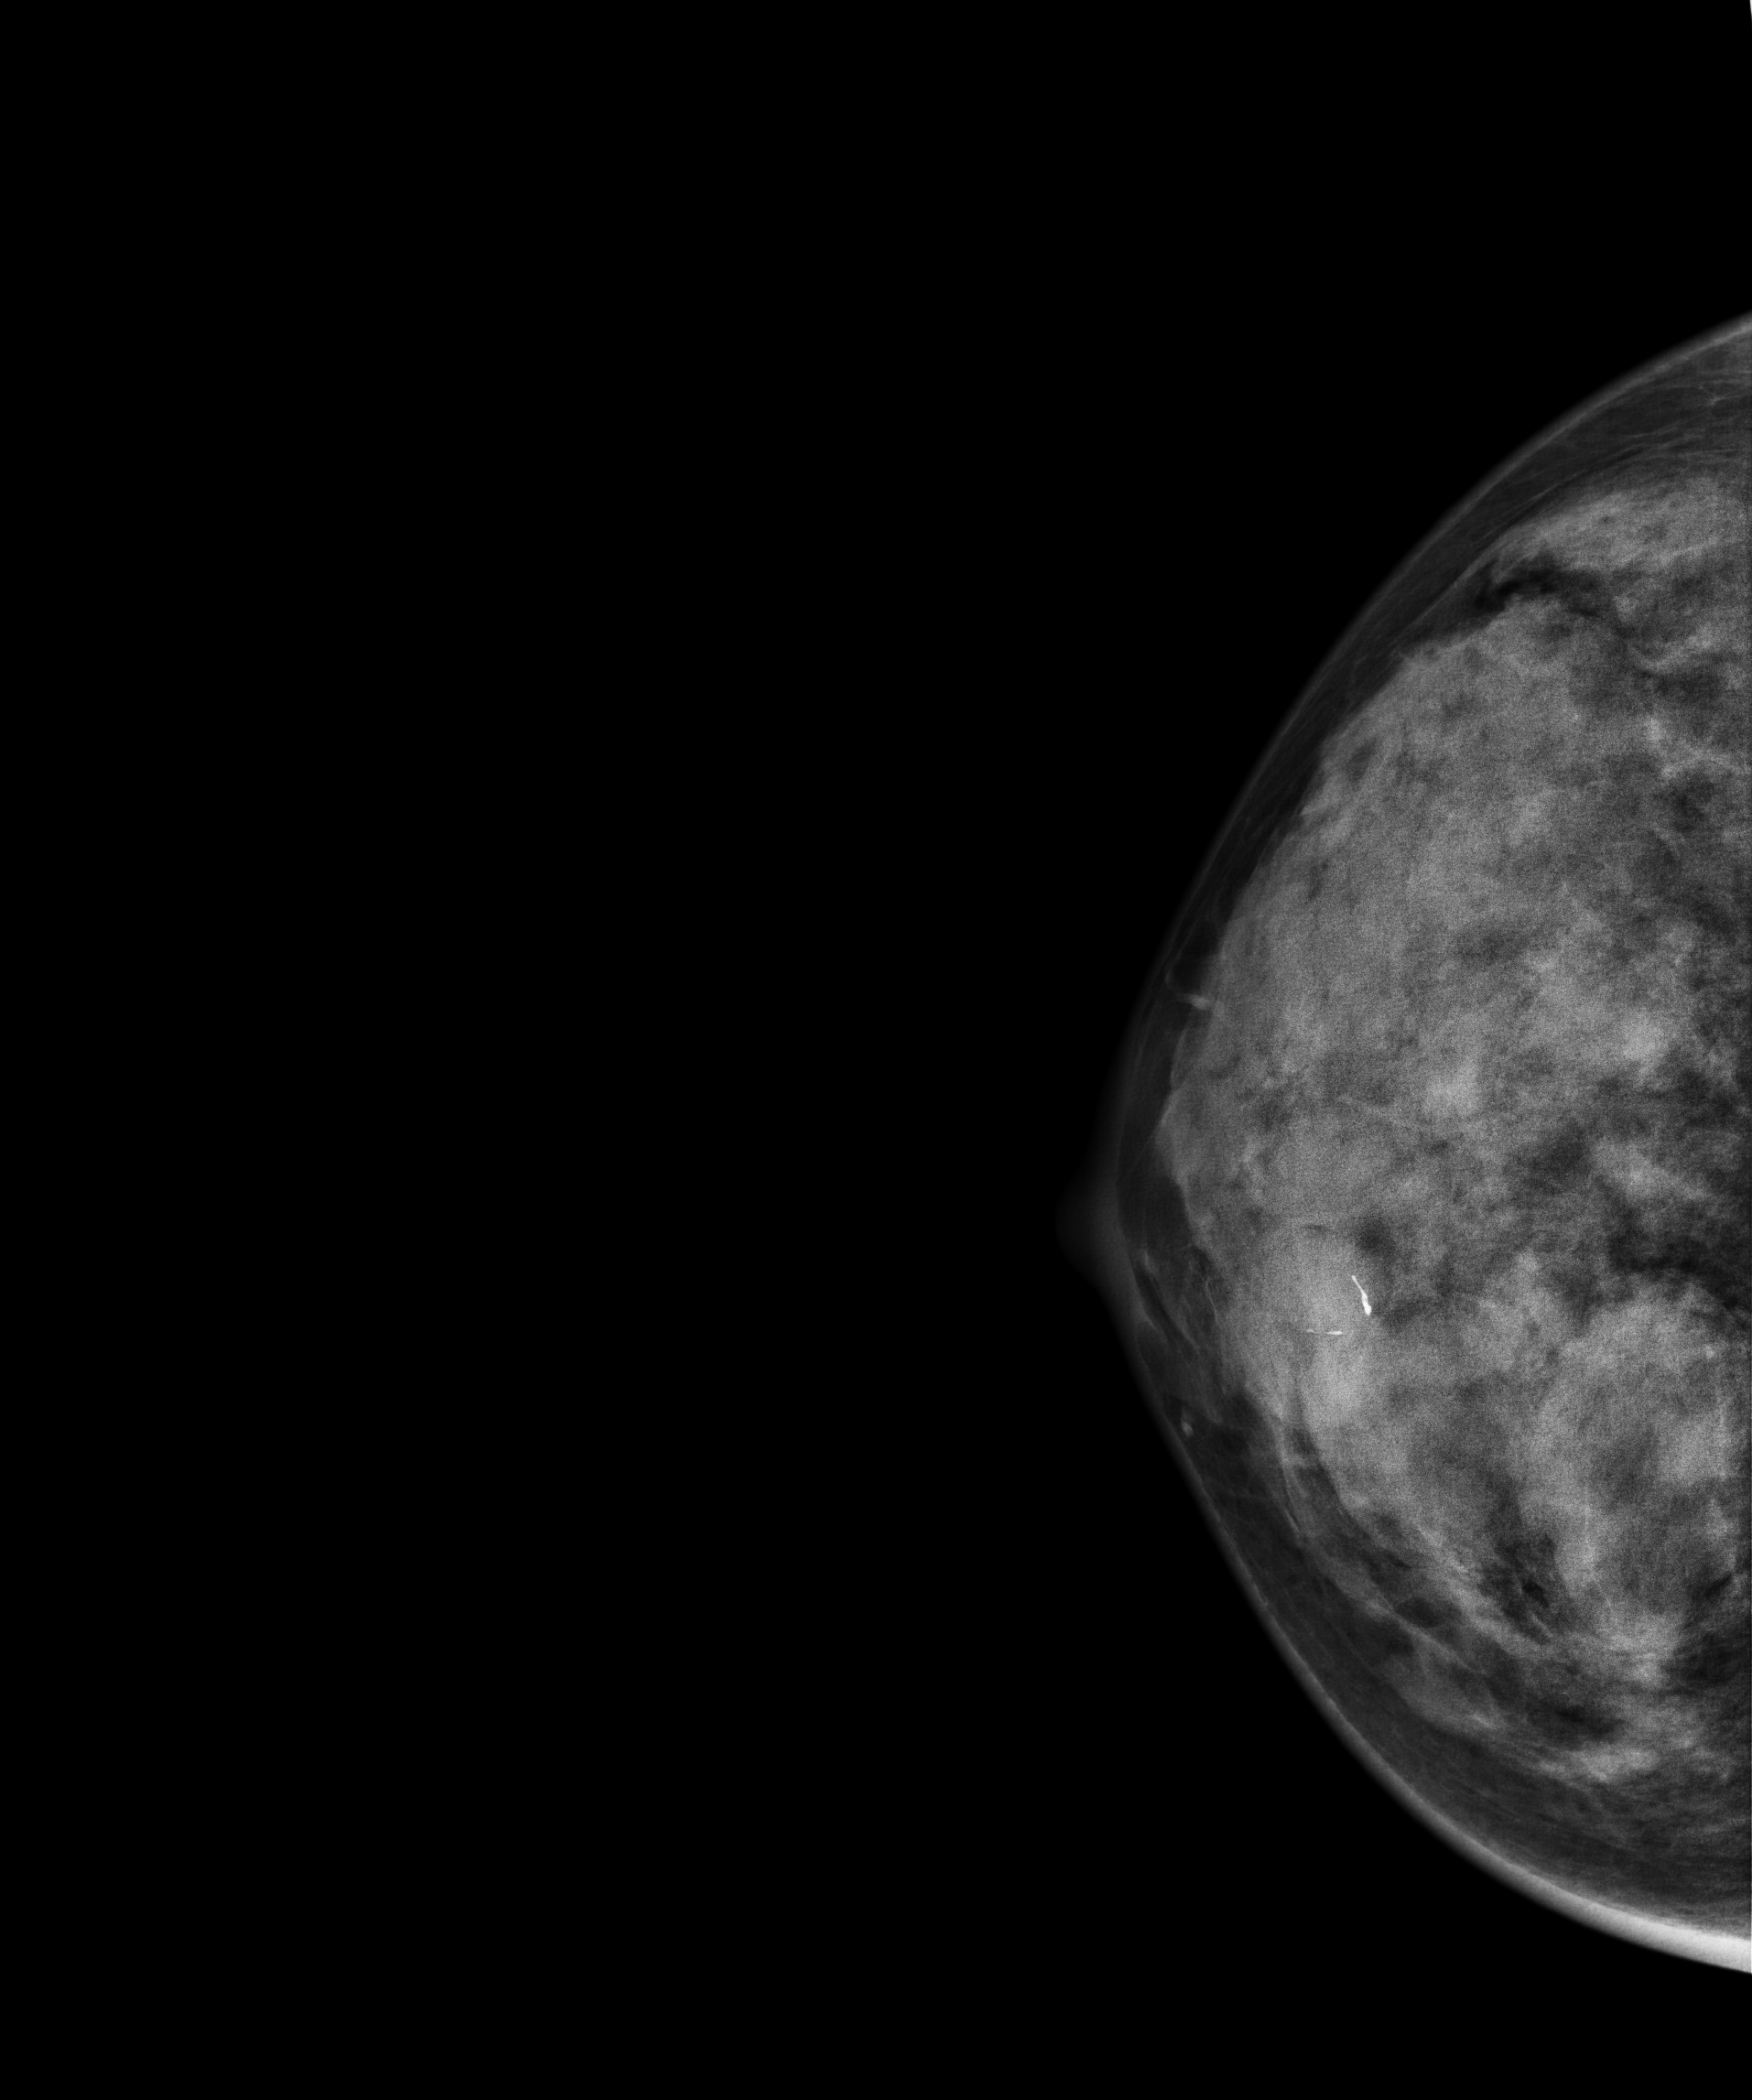
Right-breast mammogram, CC. 35 y/o patient.
This breast has a mass, biopsy-proven benign.